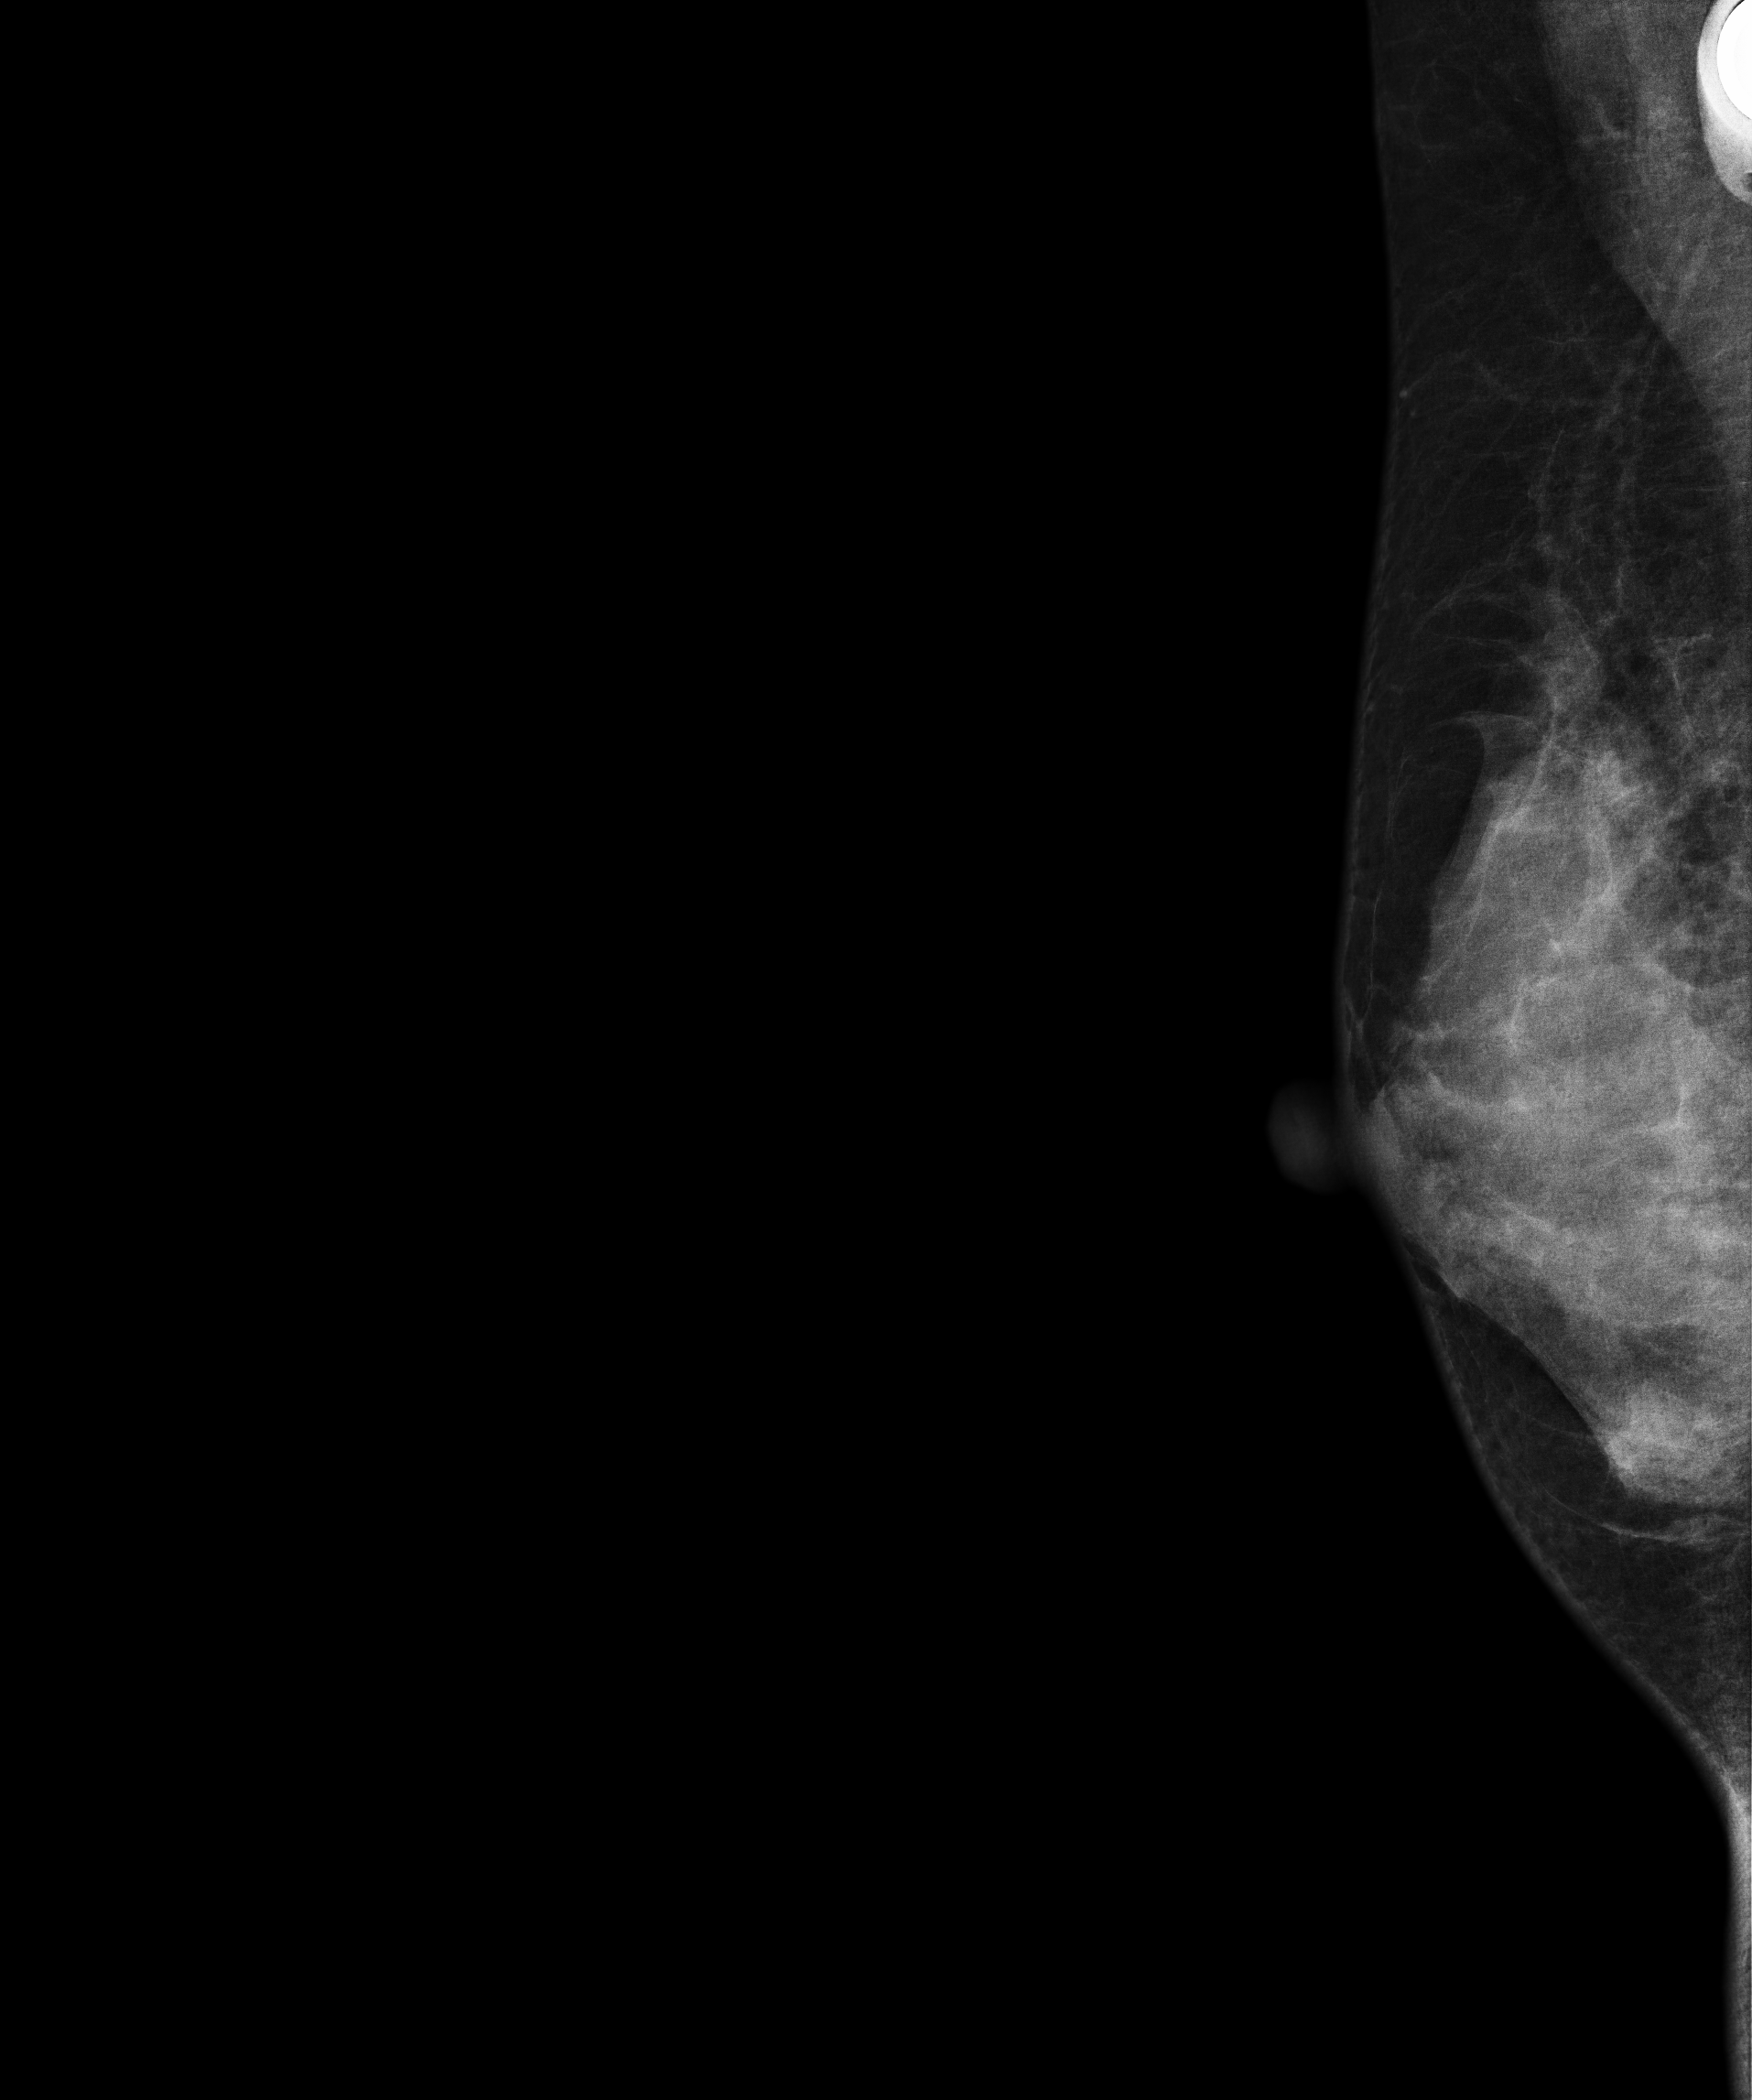
Mammogram, right breast, medio-lateral oblique view. 31-year-old patient.
Contralateral breast — no documented abnormality on this side.